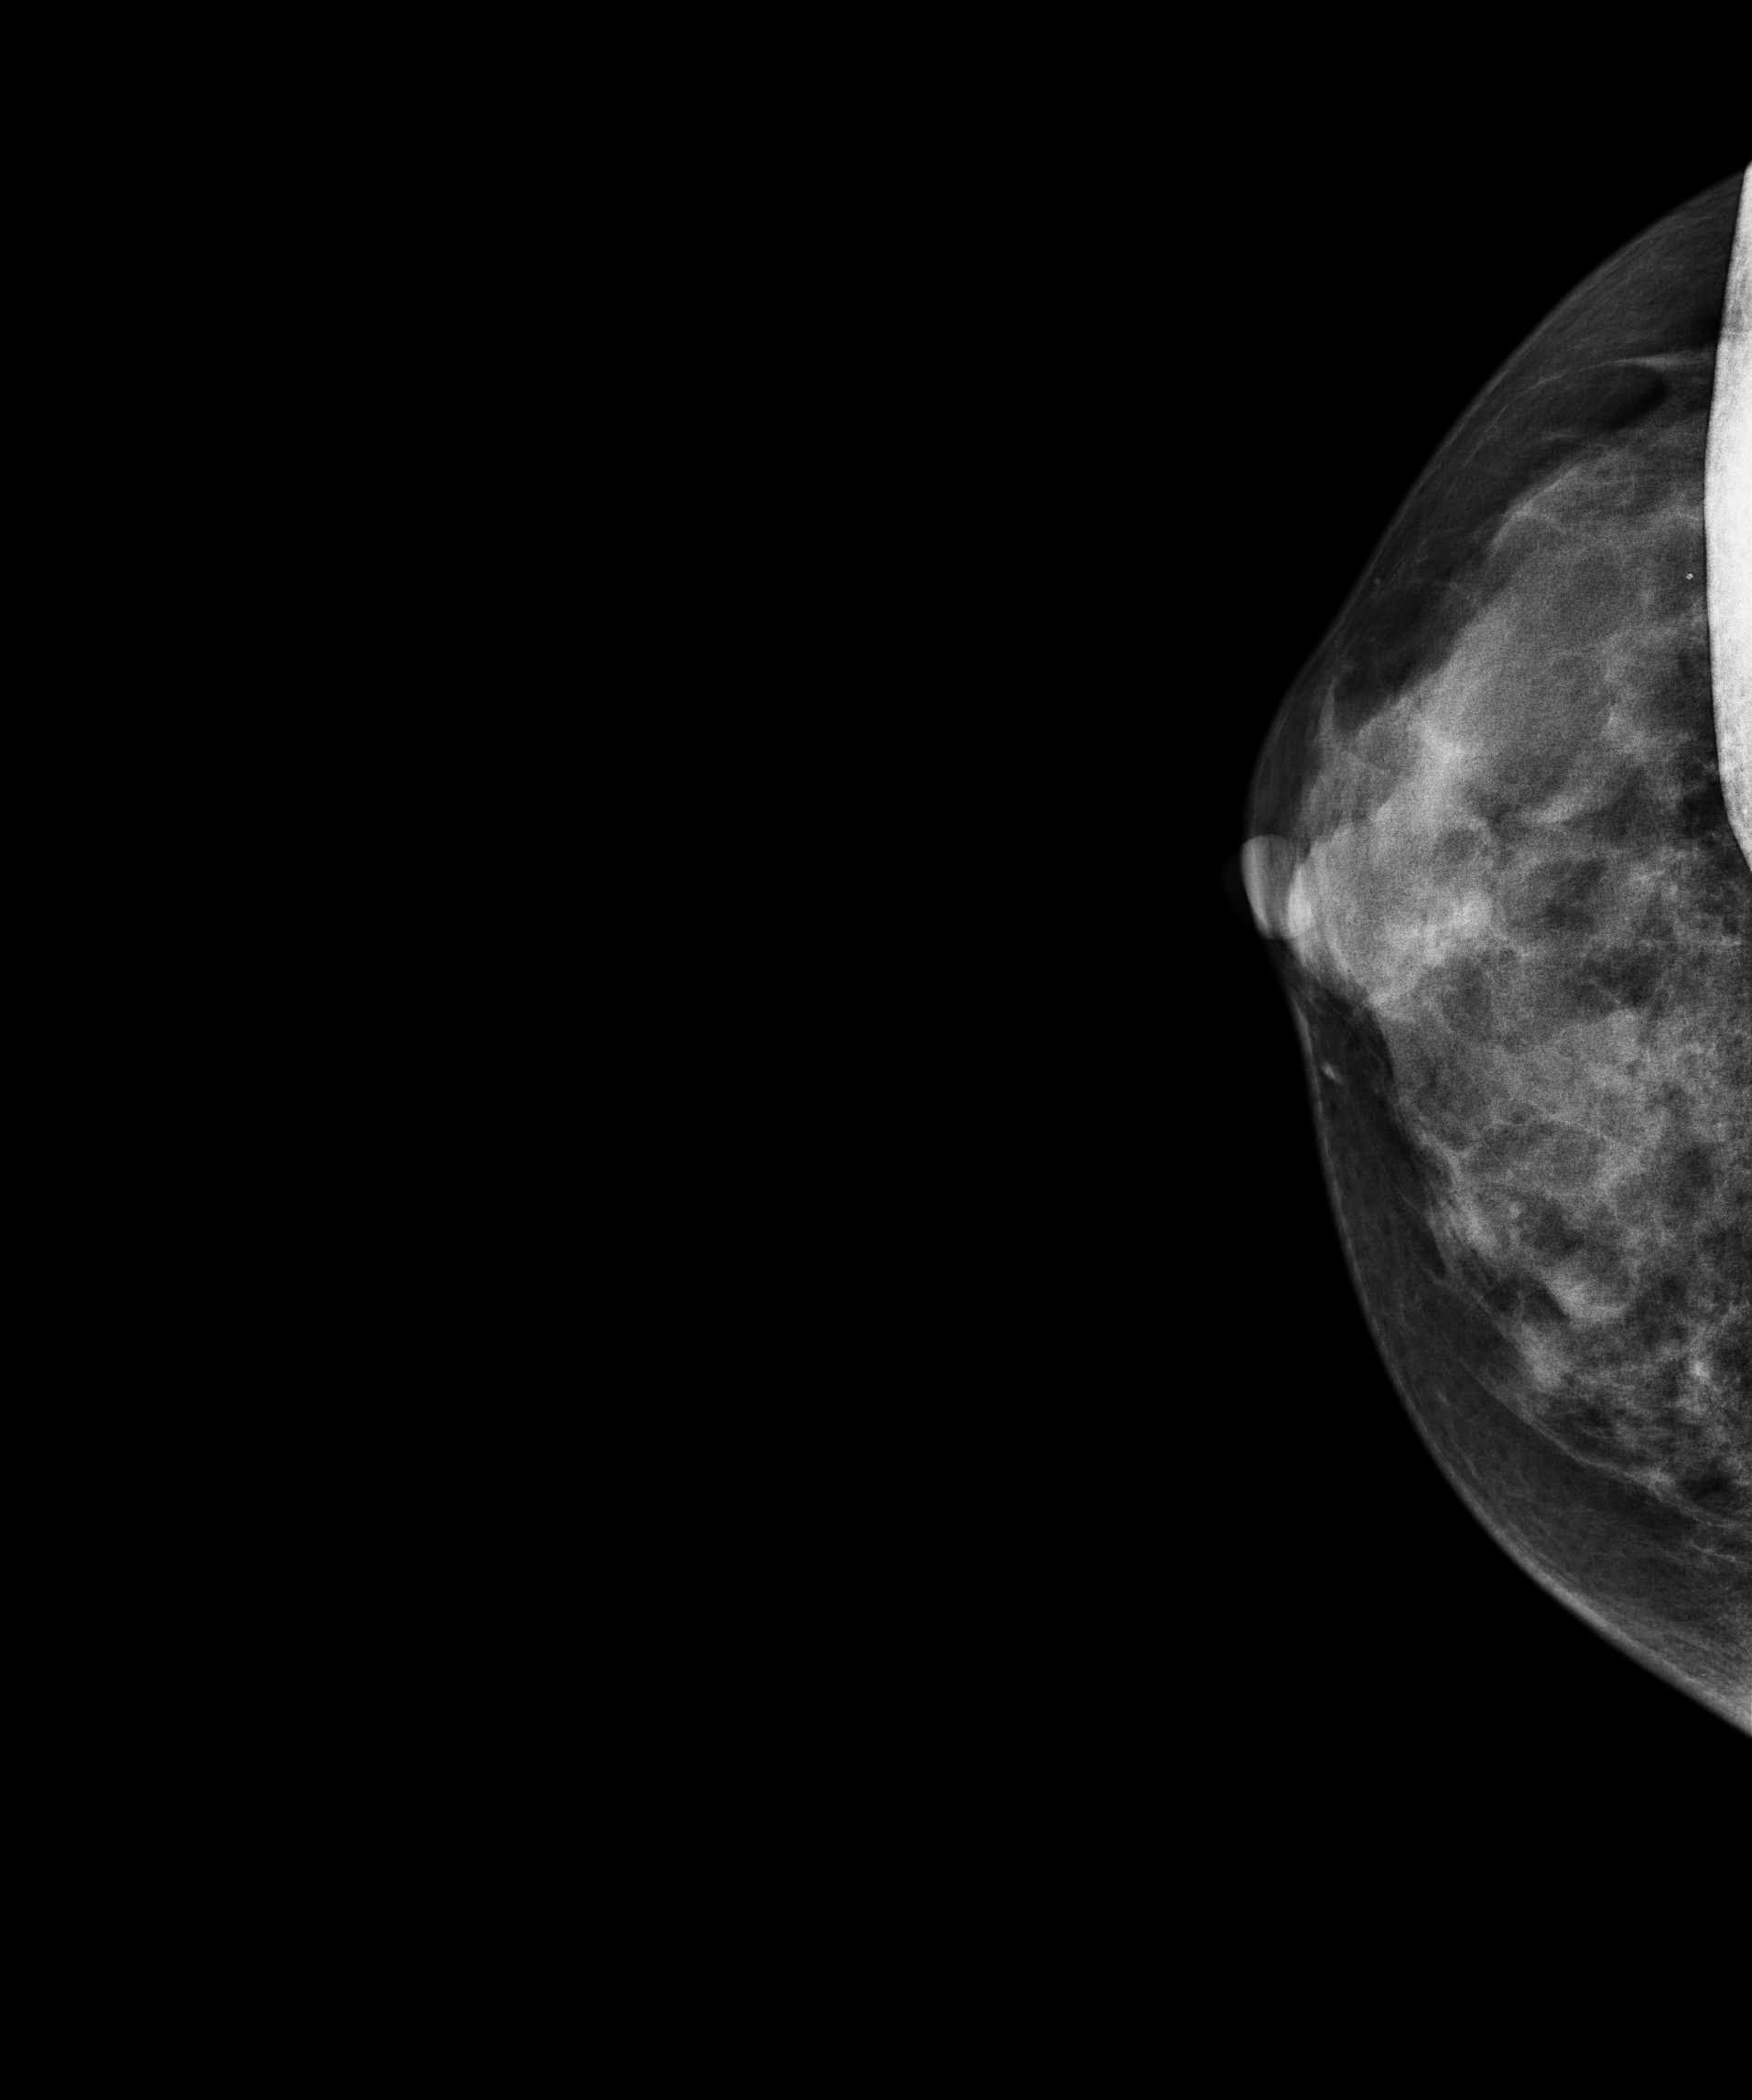
Digital mammography. Right breast, cranio-caudal projection. 48-year-old patient.
This breast has a mass, biopsy-confirmed malignant. Molecular subtype: luminal B.